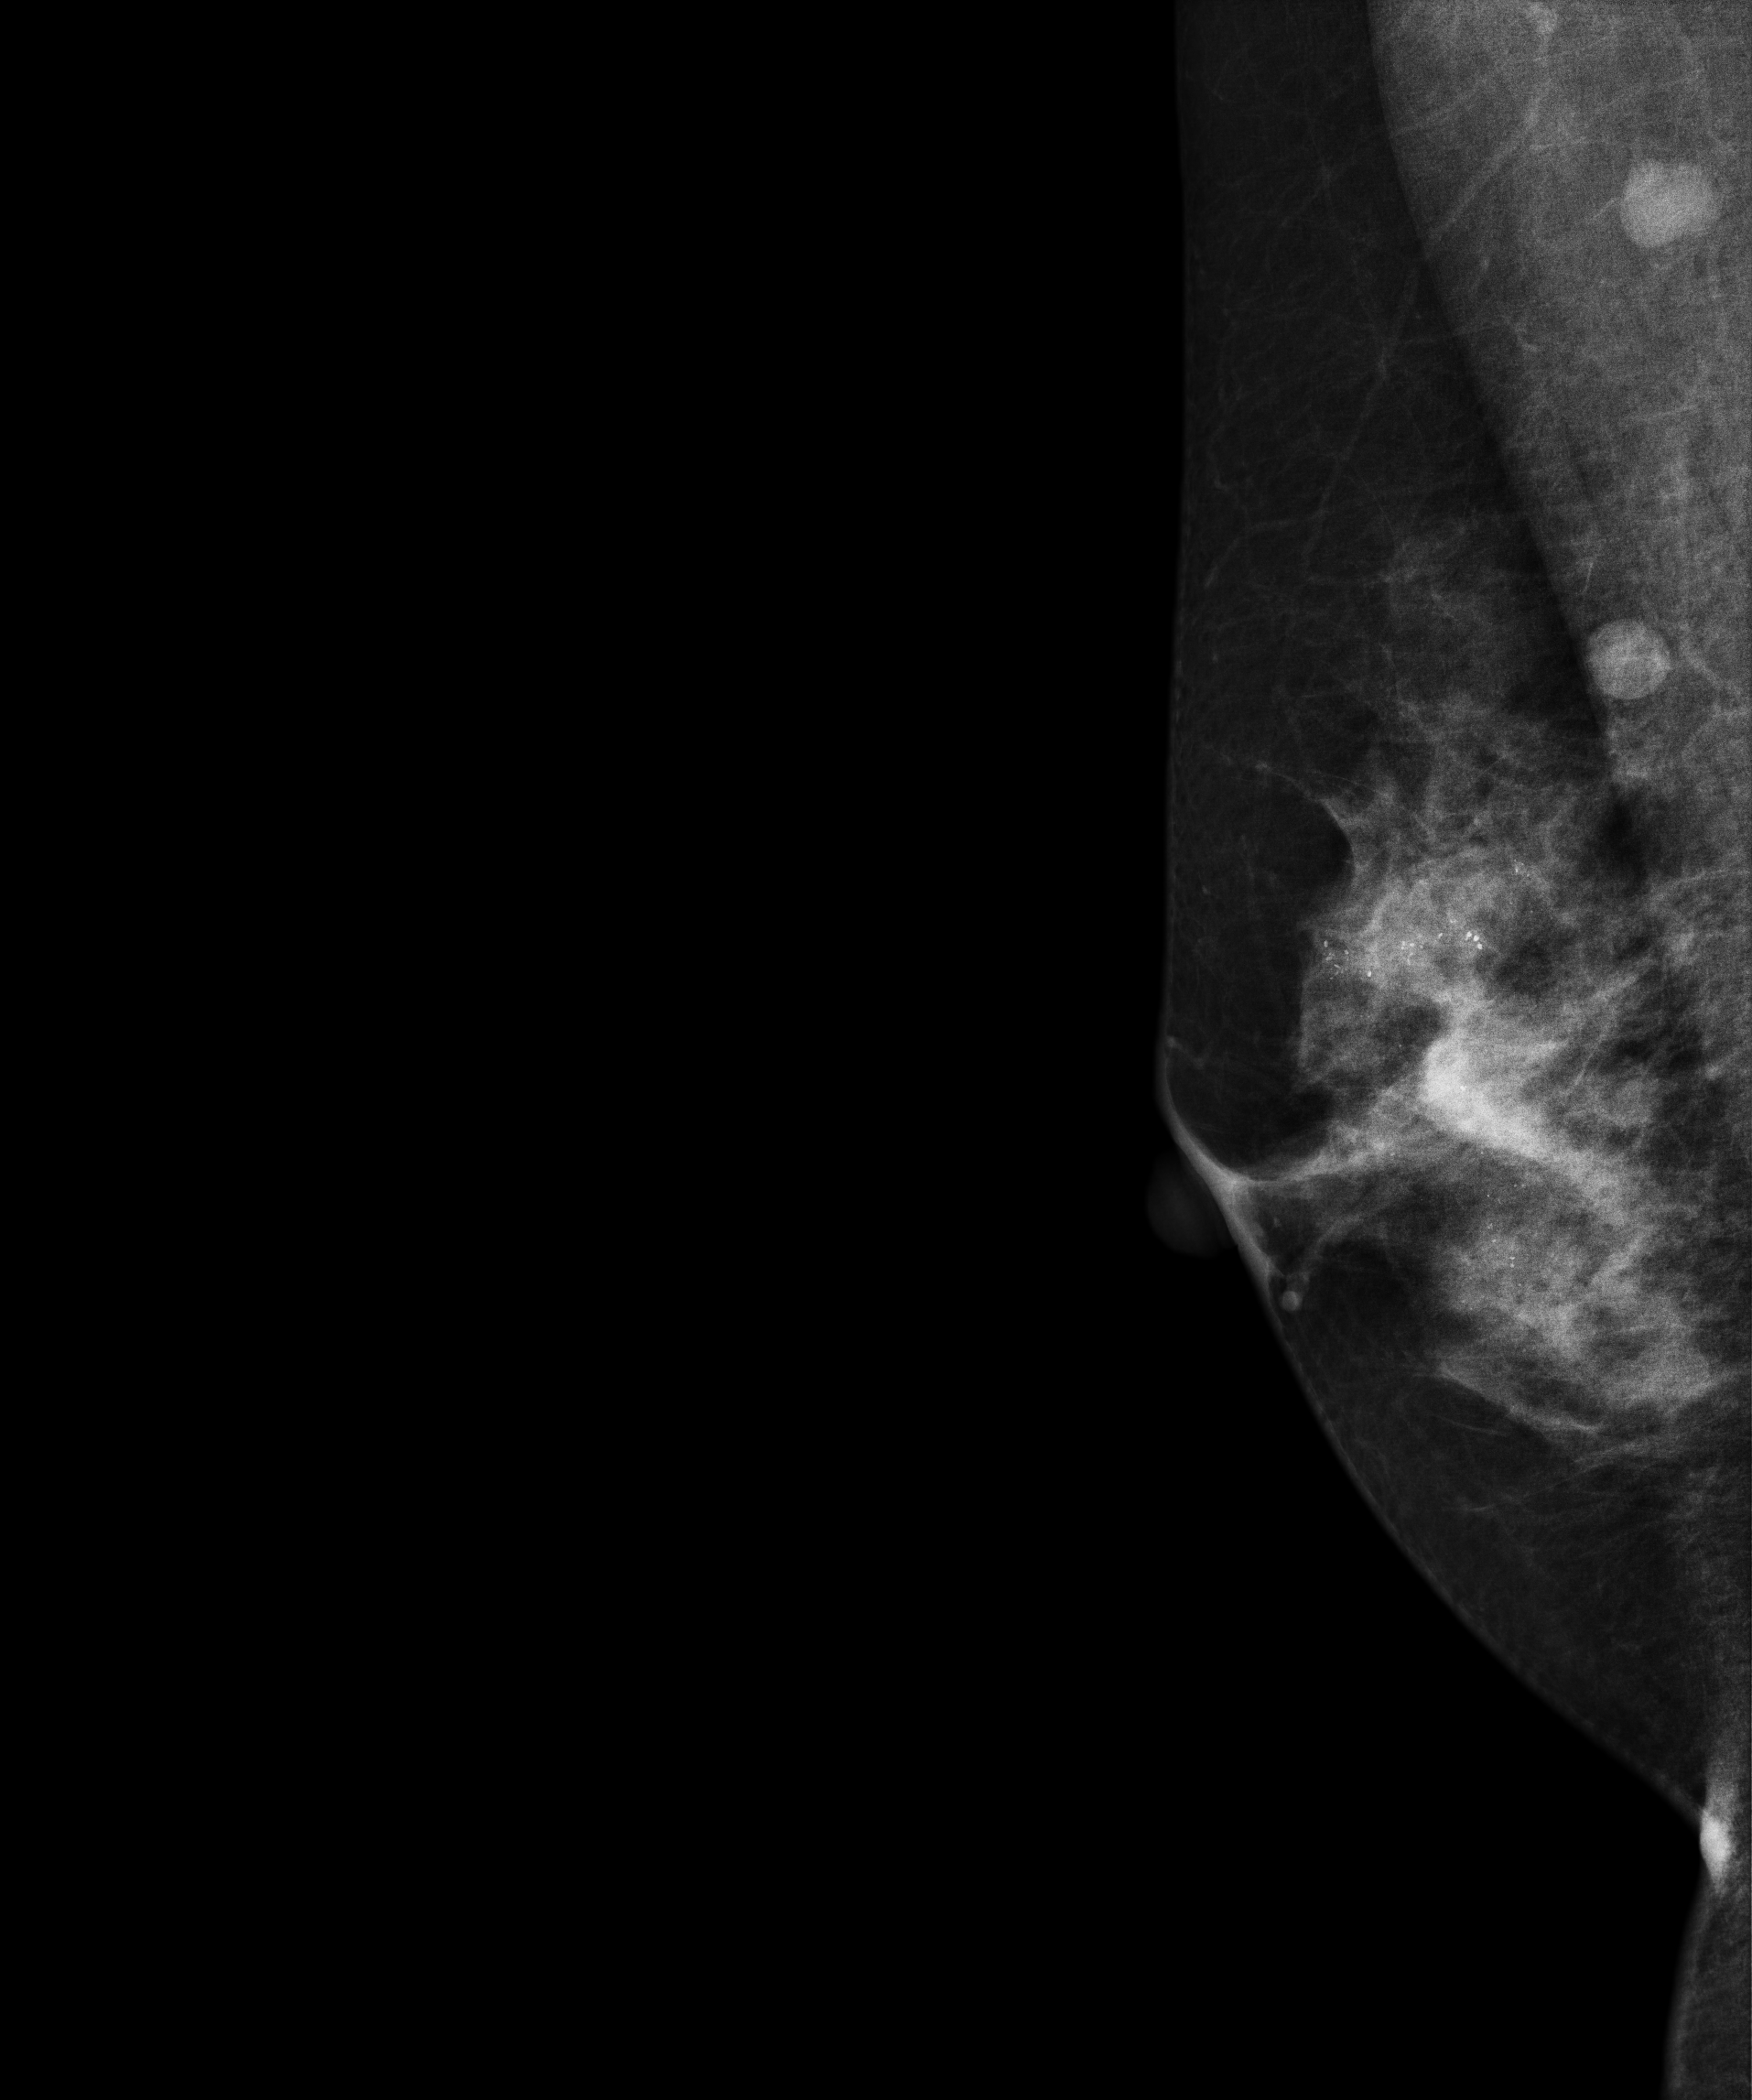
Mammogram, right breast, MLO view. Patient age 39.
This breast has calcifications, biopsy-proven malignant. Molecular subtype: HER2-enriched.